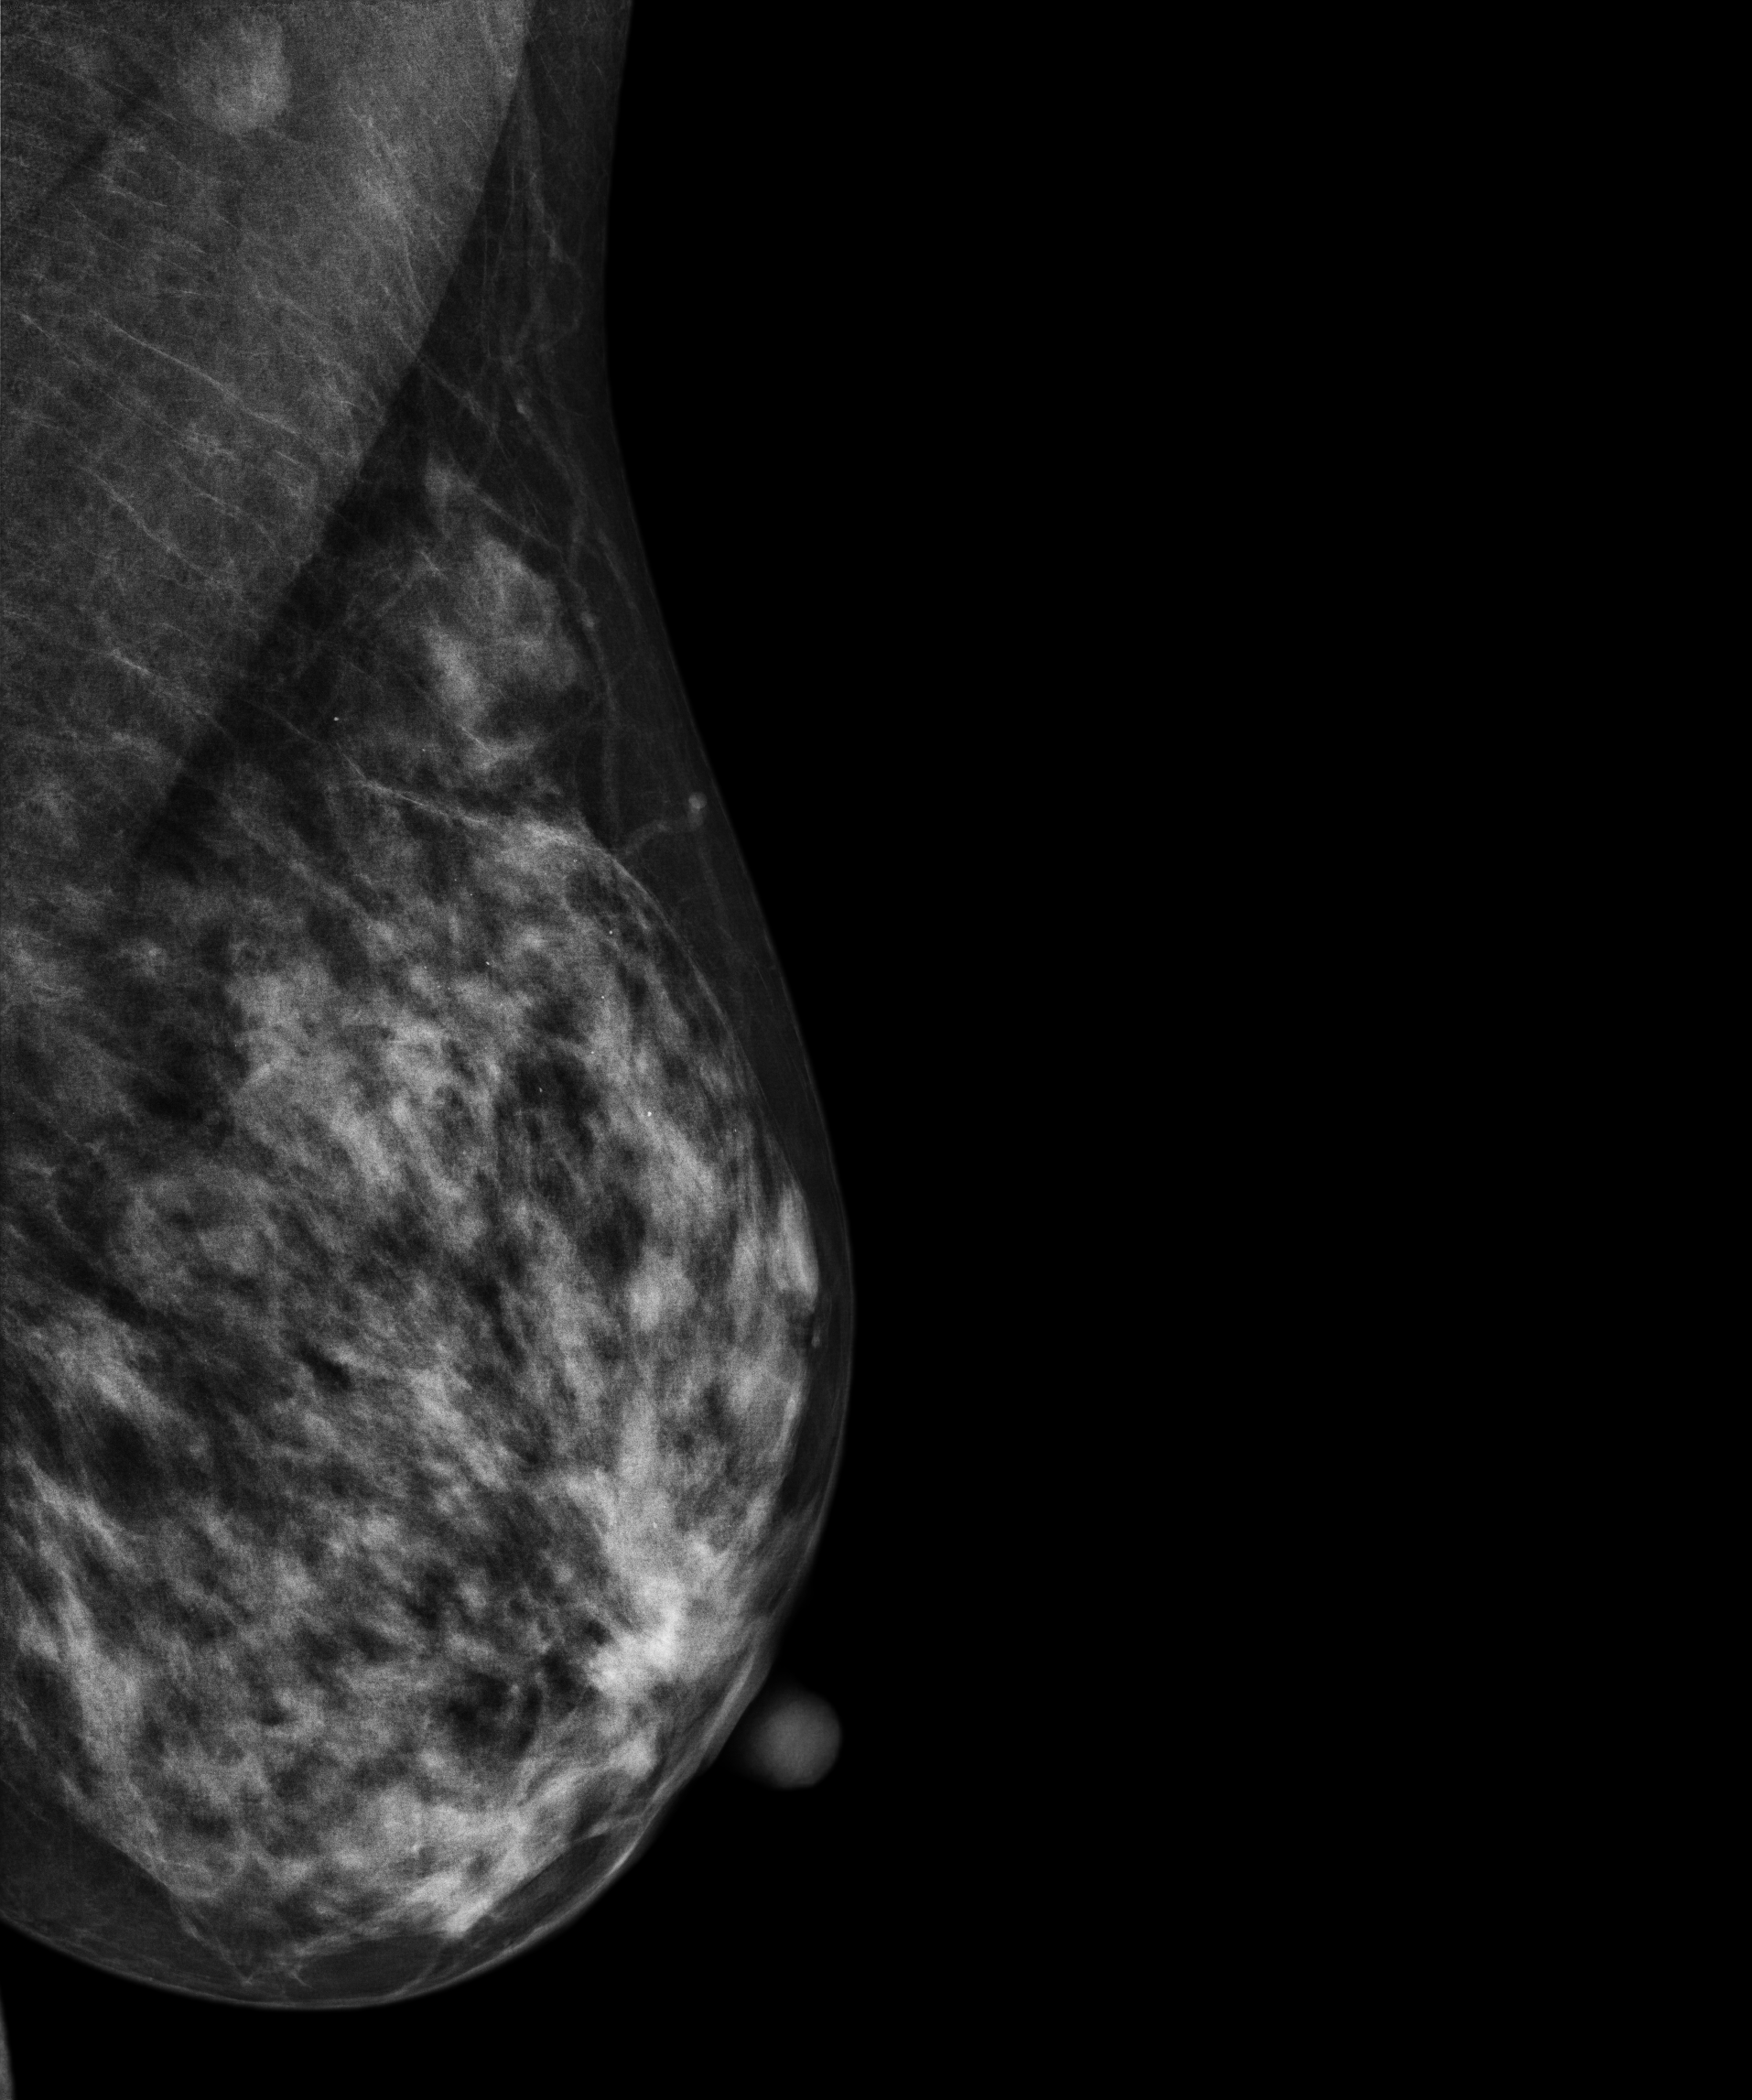
Left-breast mammogram, MLO. Patient age 38.
Contralateral breast — no documented abnormality on this side.